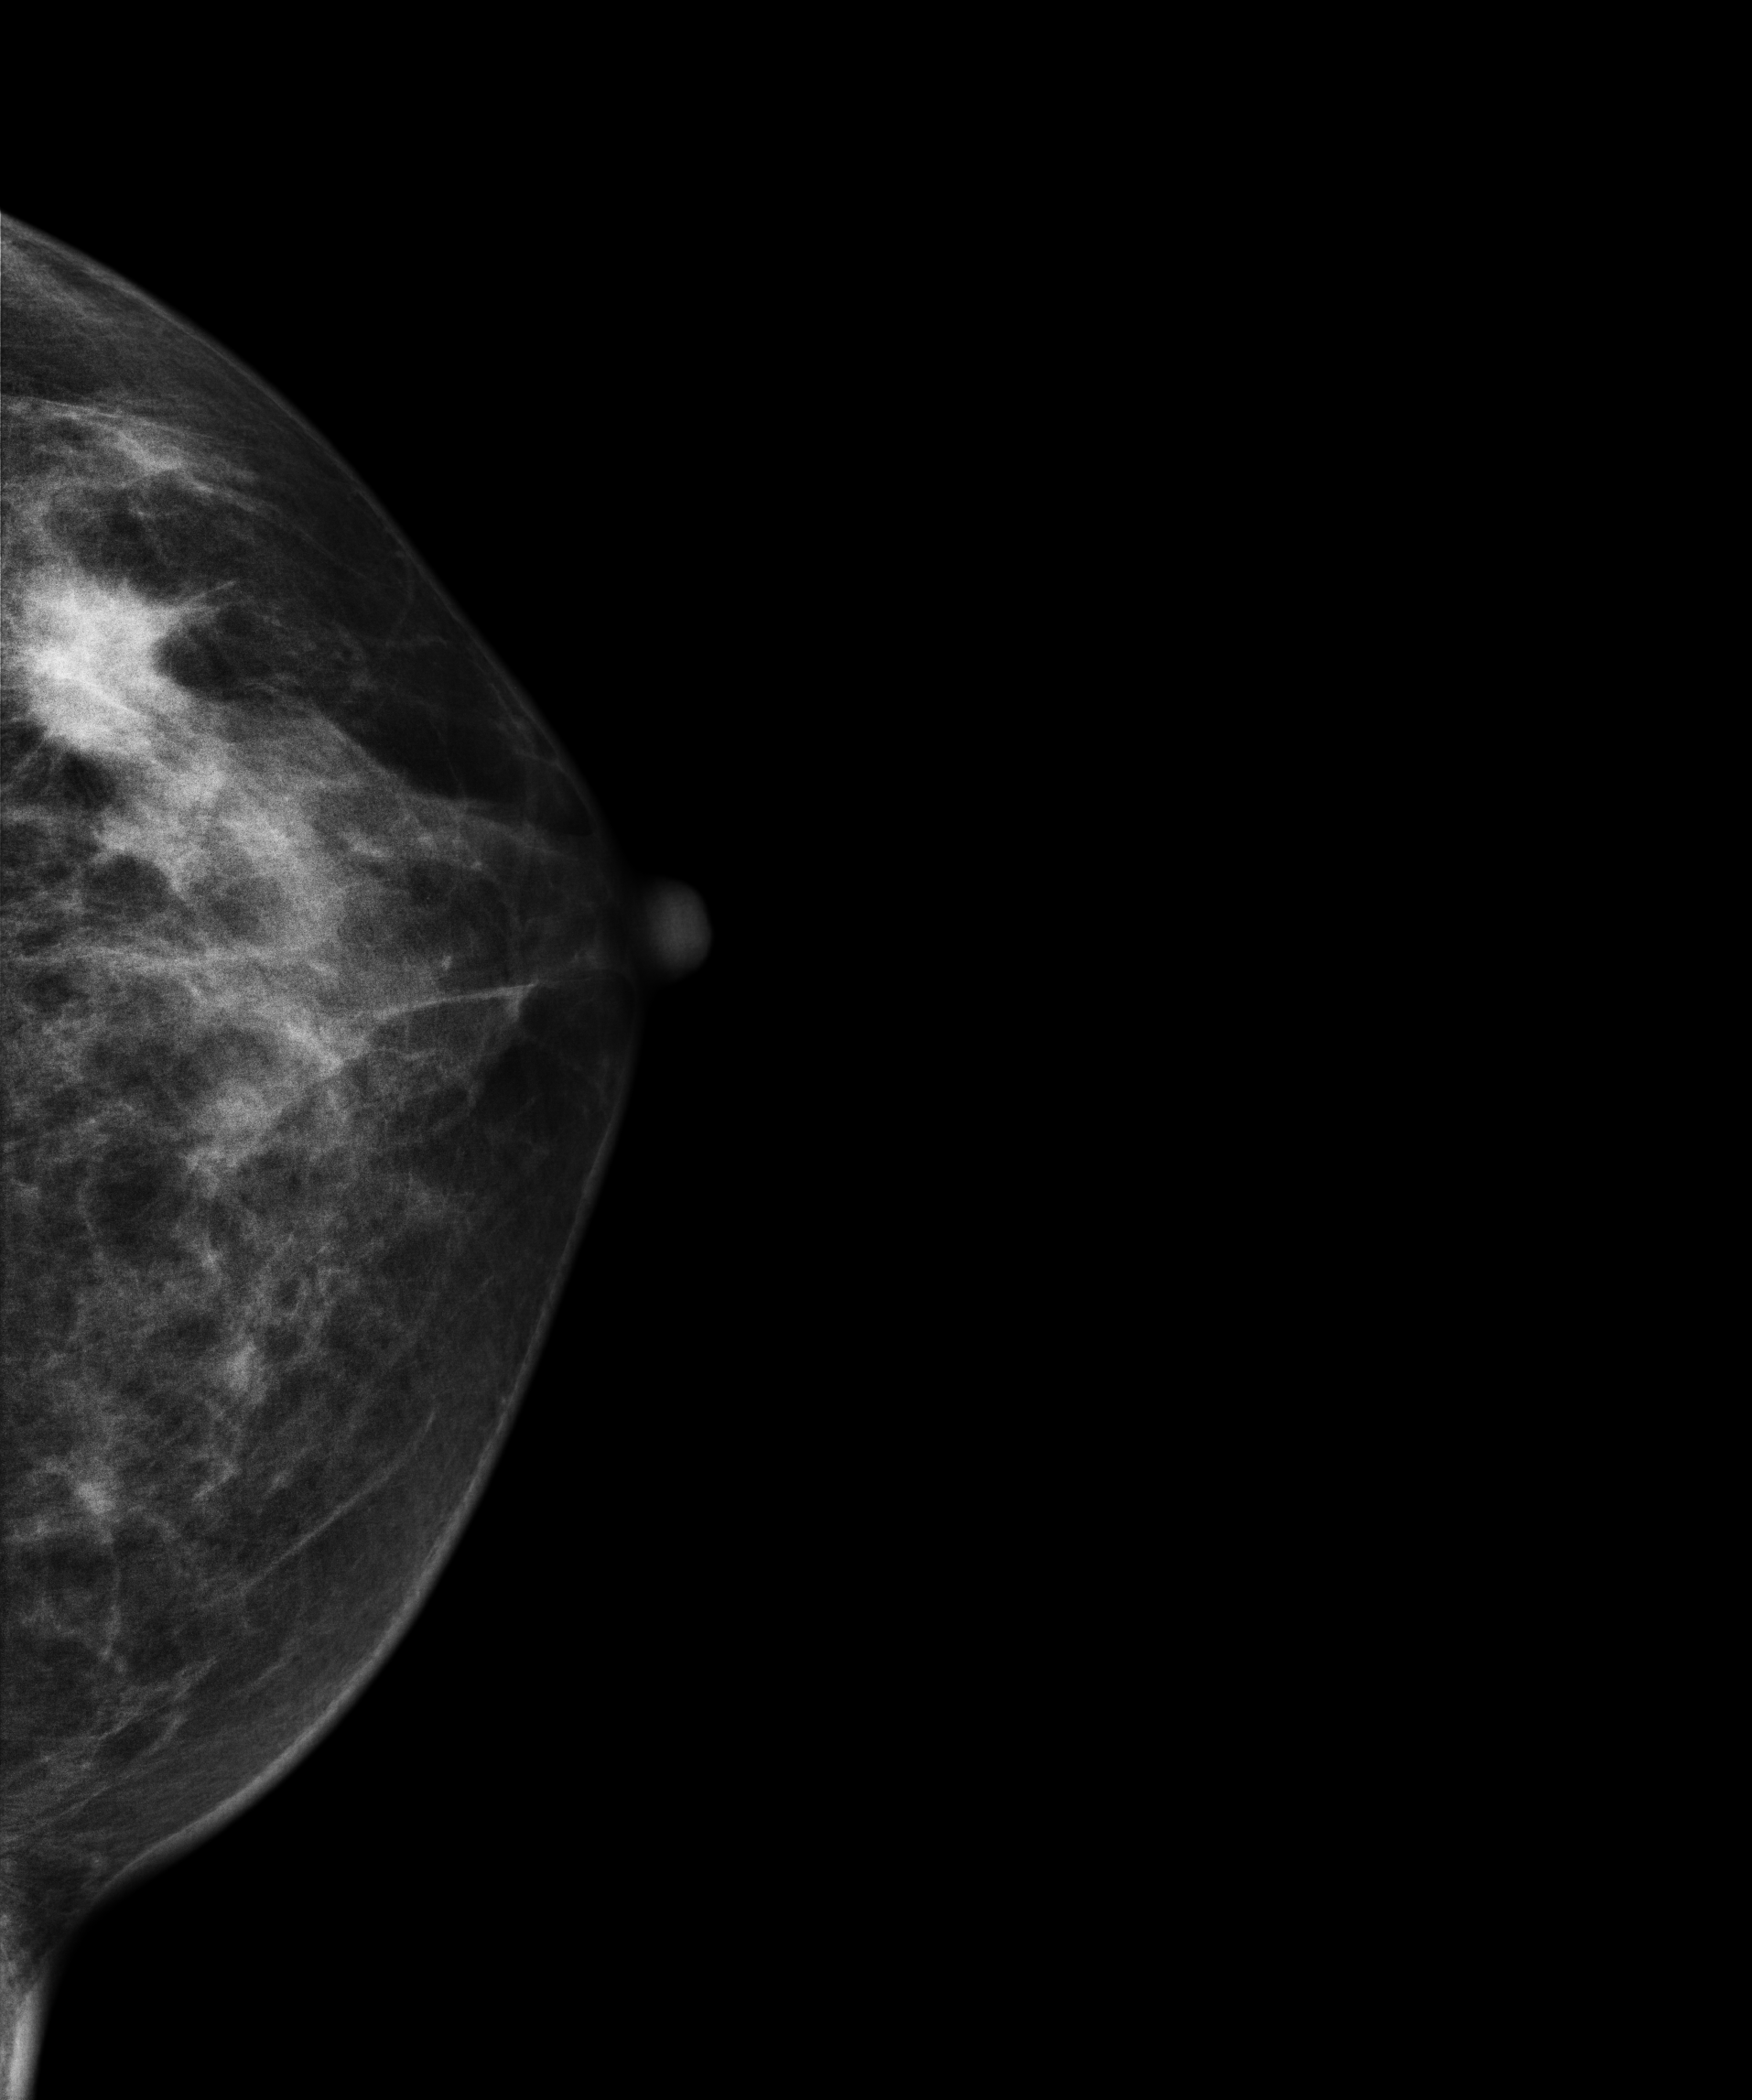
CC mammogram of the left breast. 33 y/o patient.
This breast has a mass, histologically confirmed malignant. Molecular subtype: luminal A.